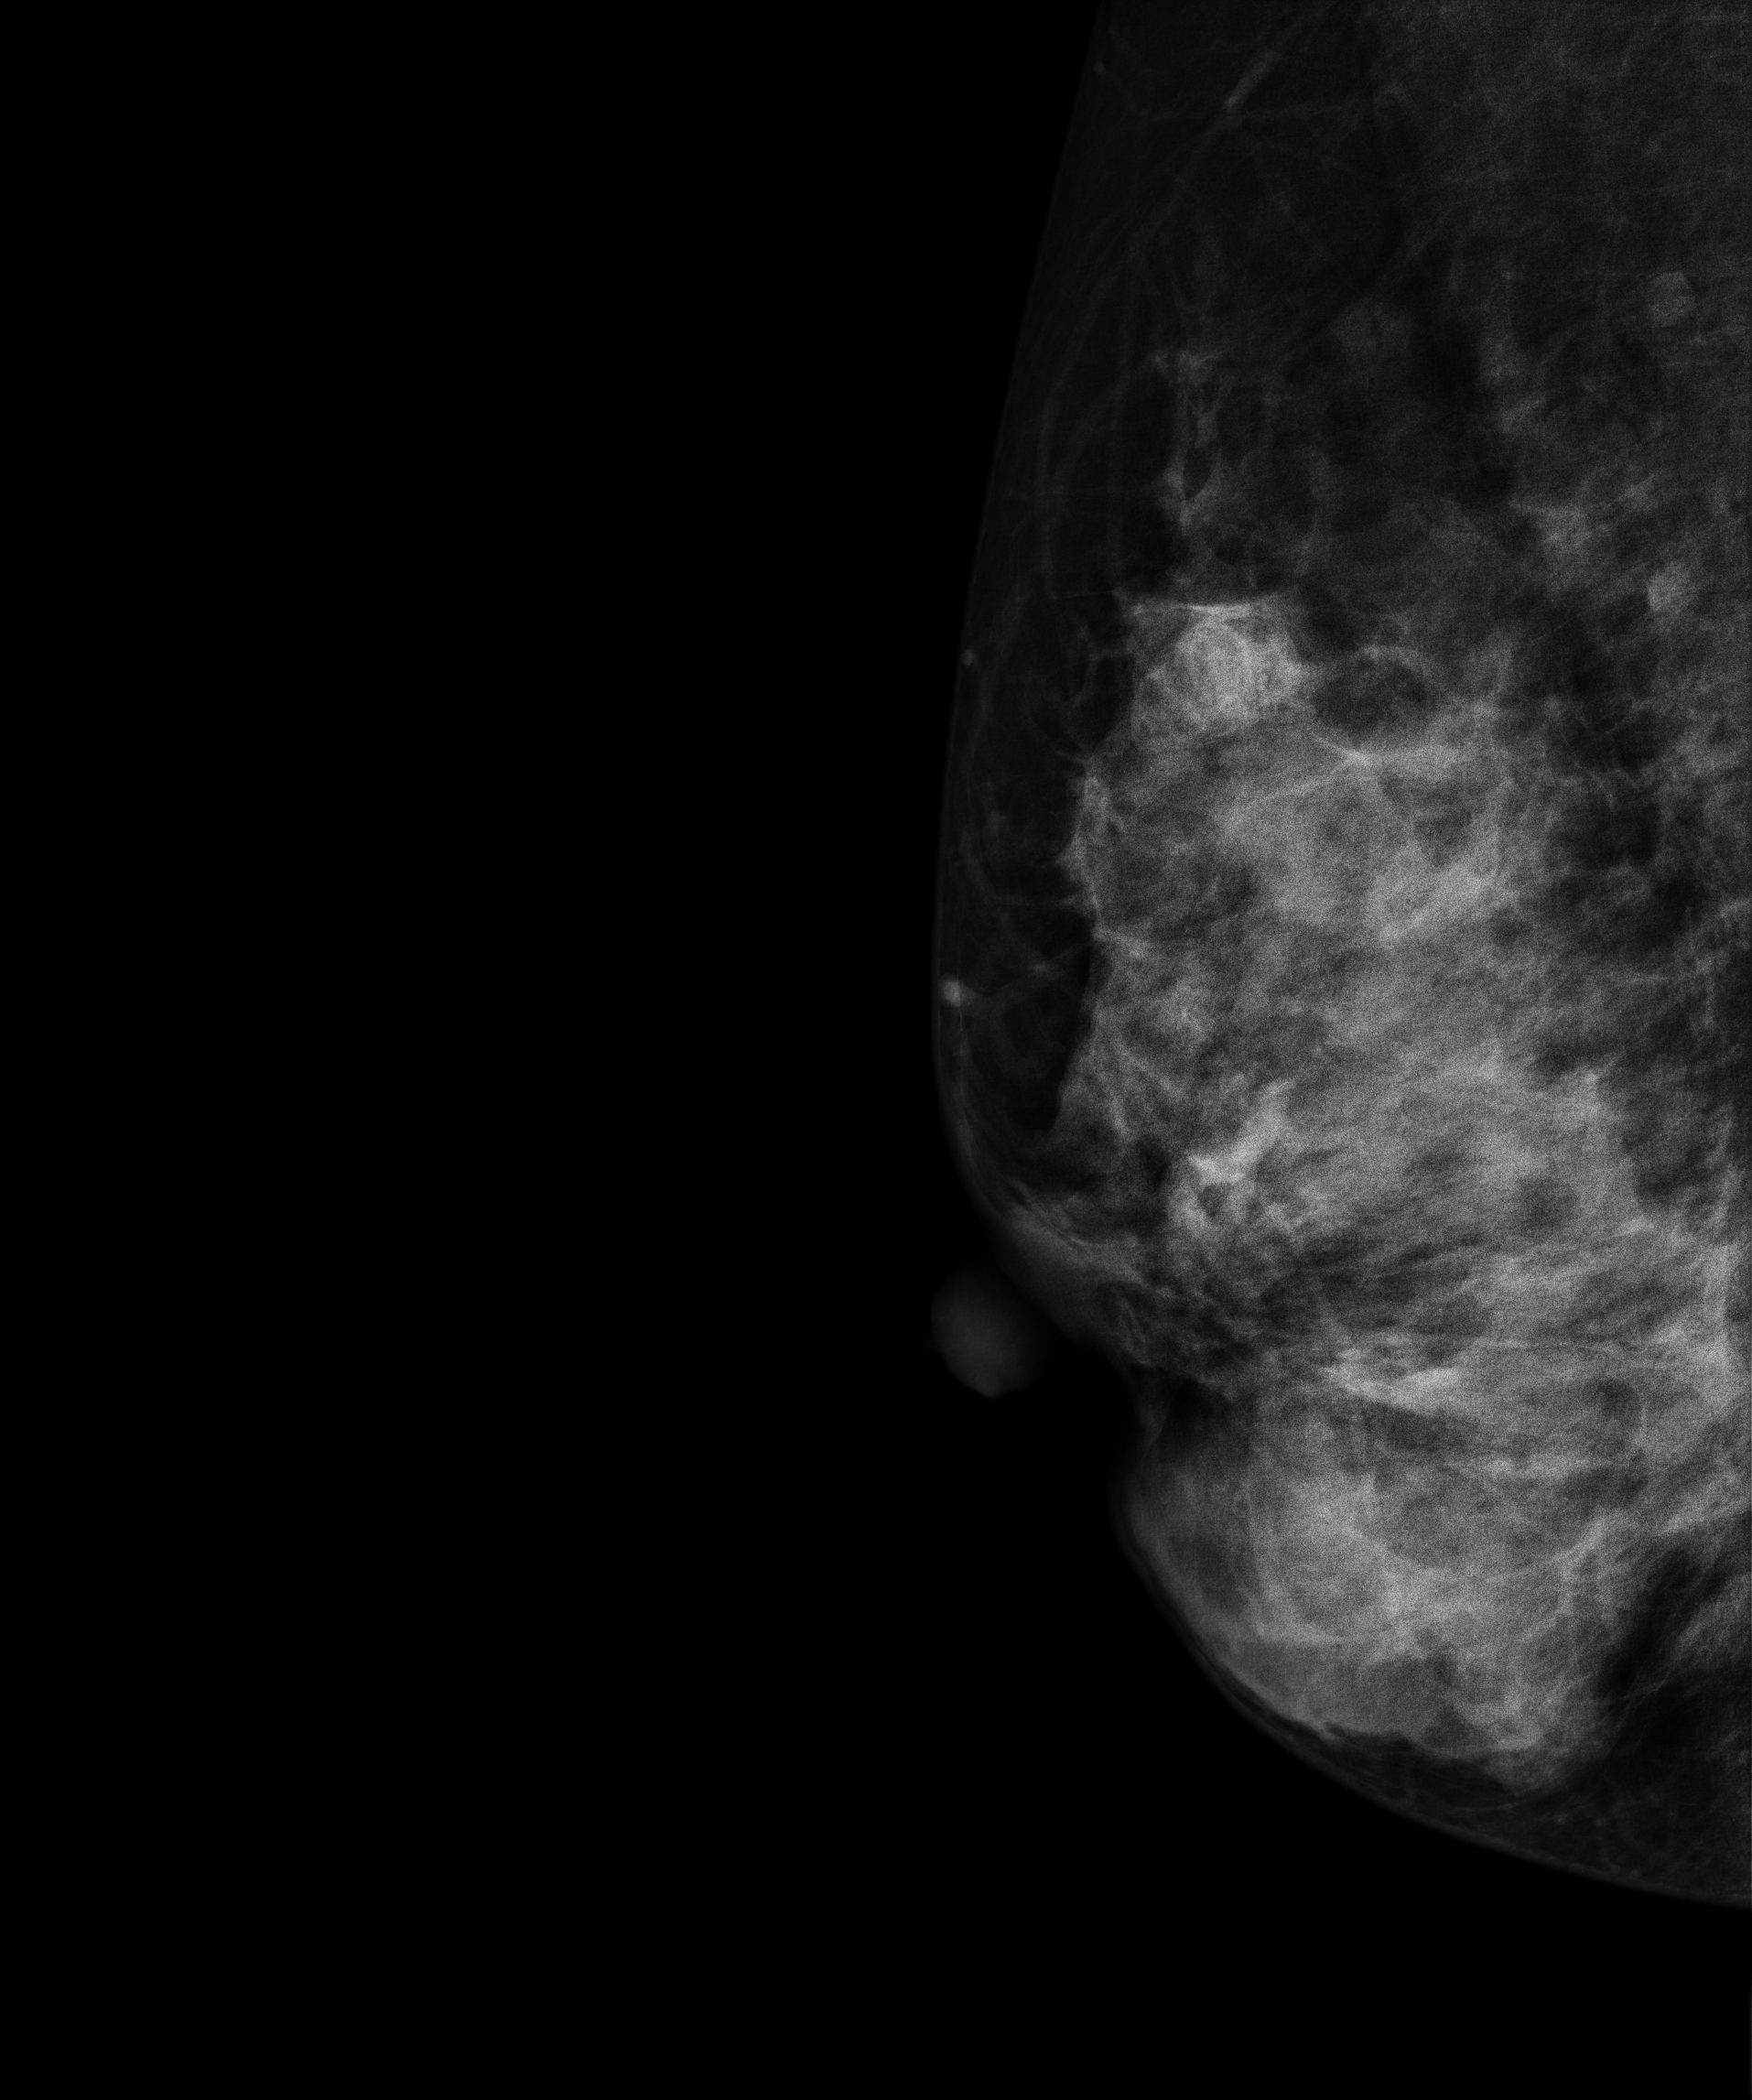
Mammogram — right medio-lateral oblique. 29 y/o patient.
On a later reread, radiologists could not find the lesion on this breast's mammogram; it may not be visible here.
This breast has a mass, biopsy-proven benign.